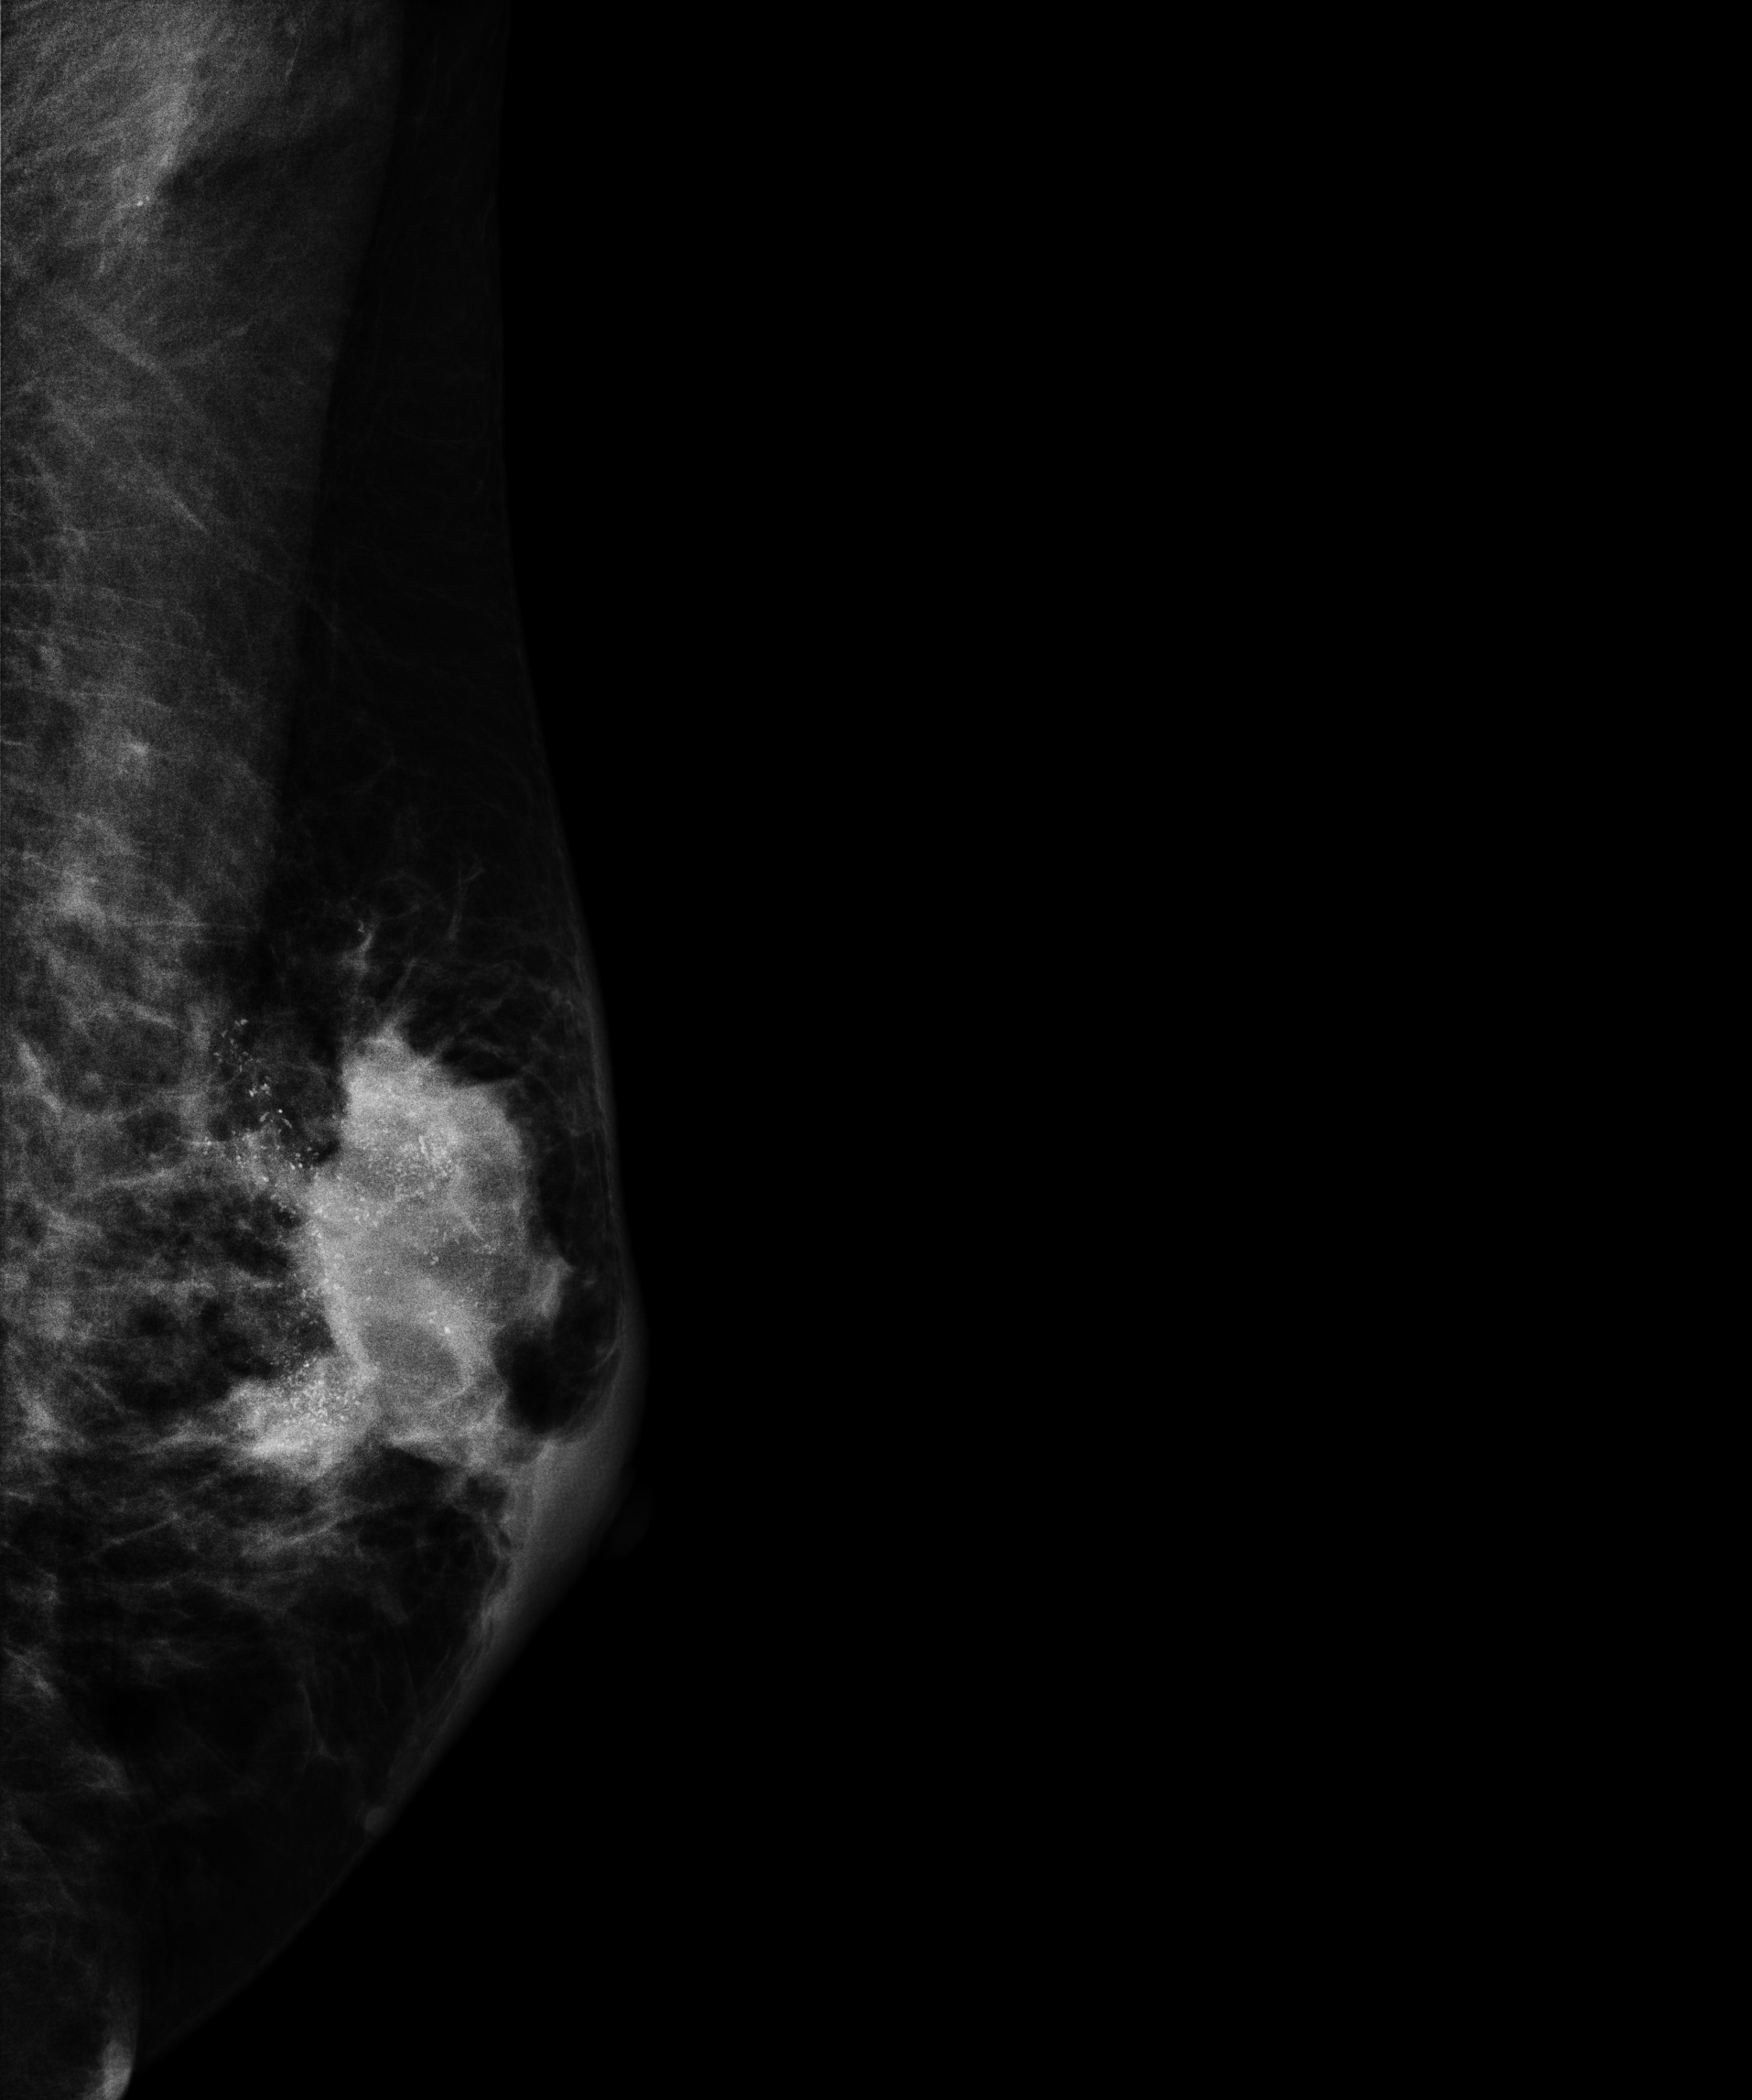
Digital mammography. Left breast, medio-lateral oblique projection. 49-year-old patient.
This breast has a mass and calcifications, biopsy-confirmed malignant. Molecular subtype: HER2-enriched.